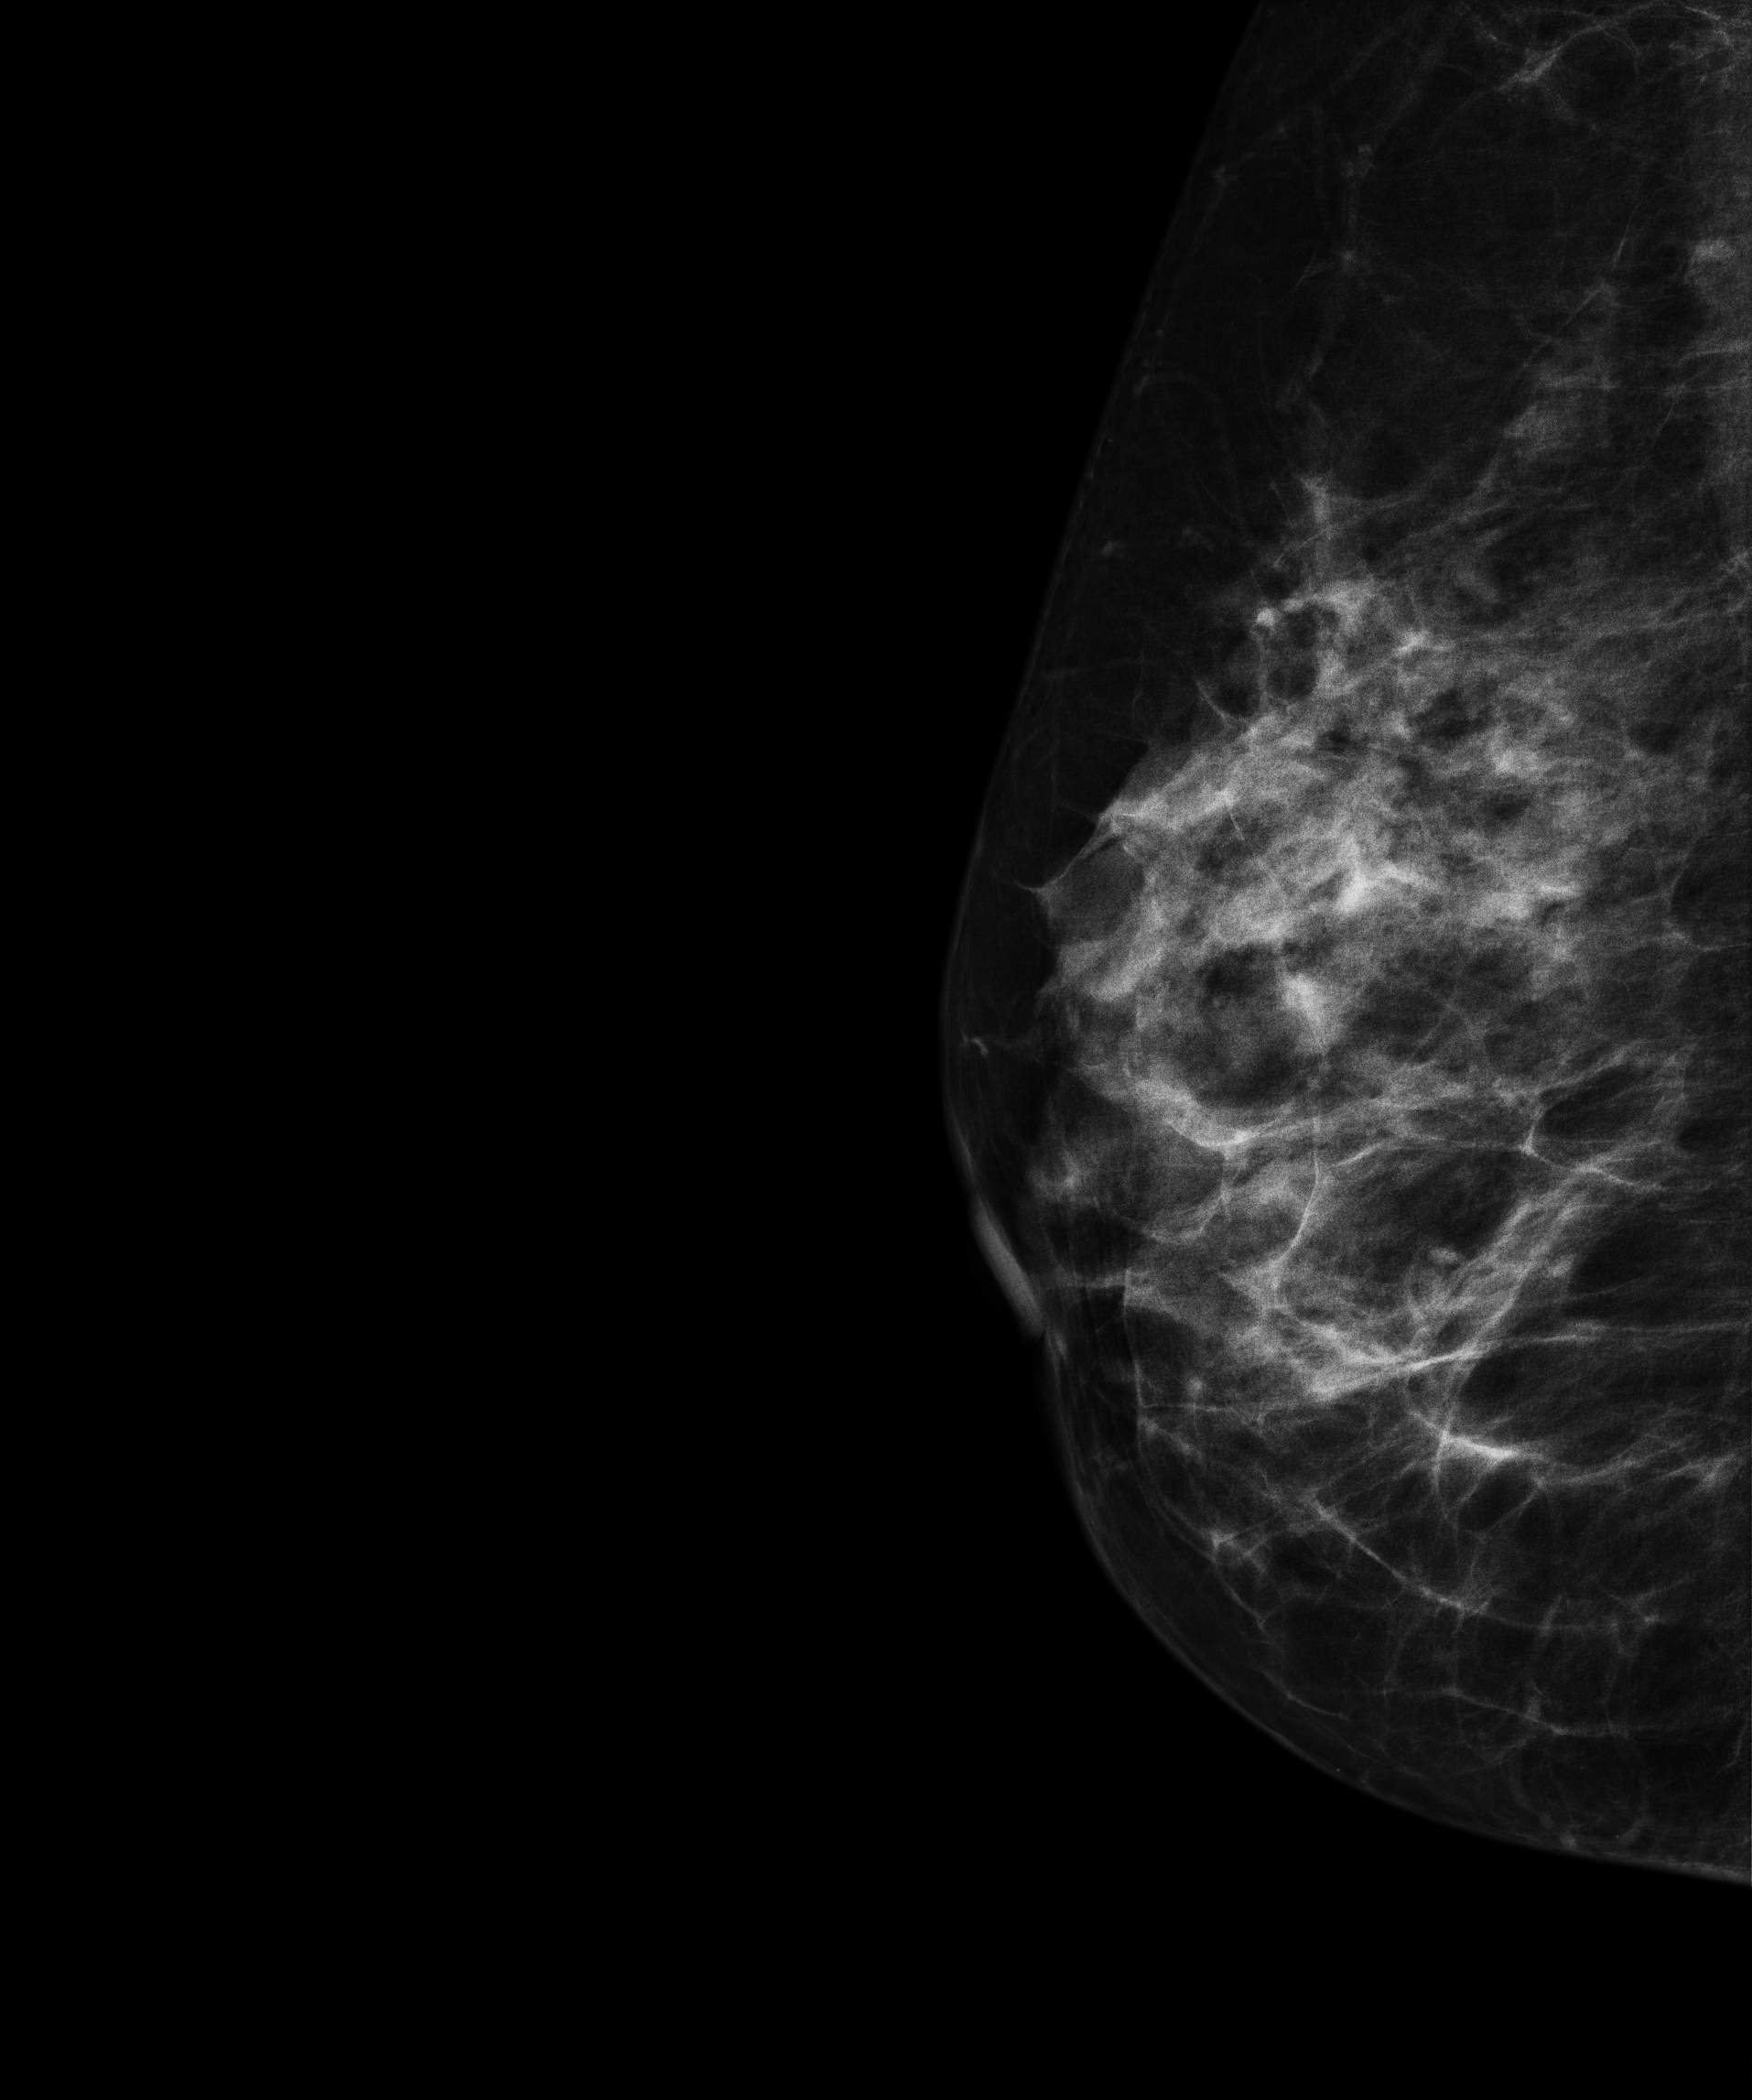
MLO mammogram of the right breast. Patient age 66.
Contralateral breast — no documented abnormality on this side.